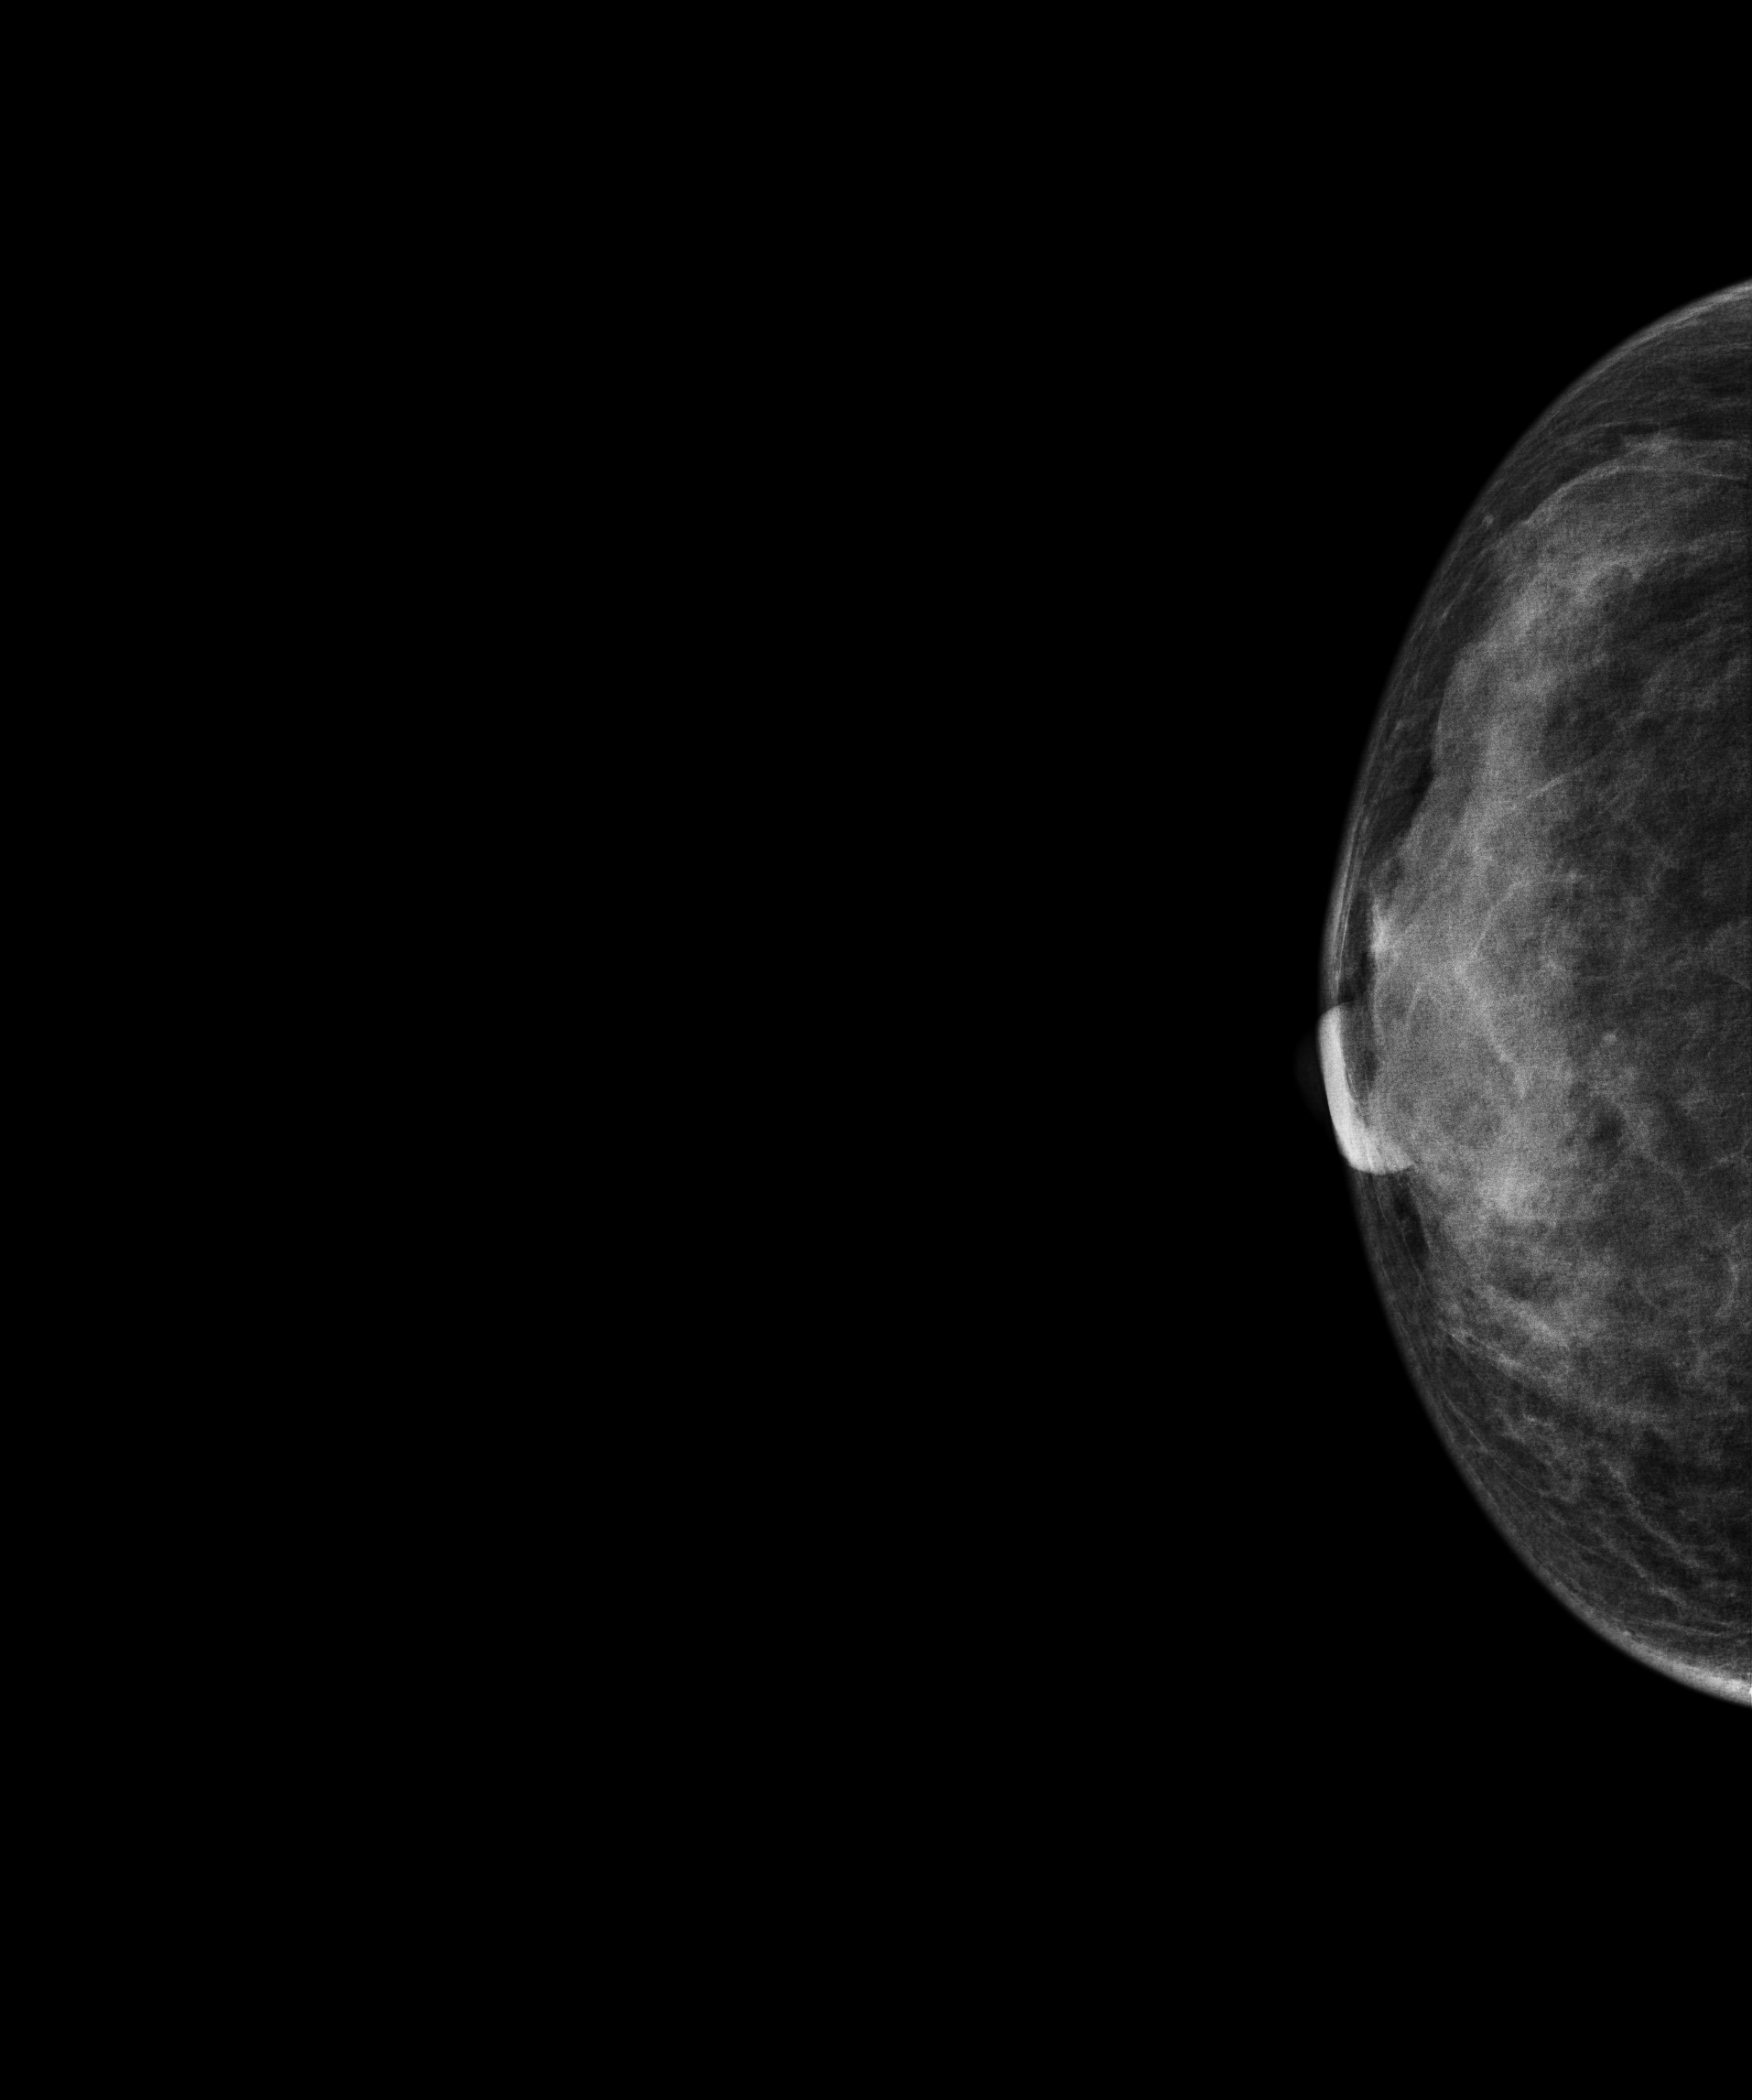
Right-breast mammogram, CC. 37 y/o patient.
Contralateral breast — no documented abnormality on this side.